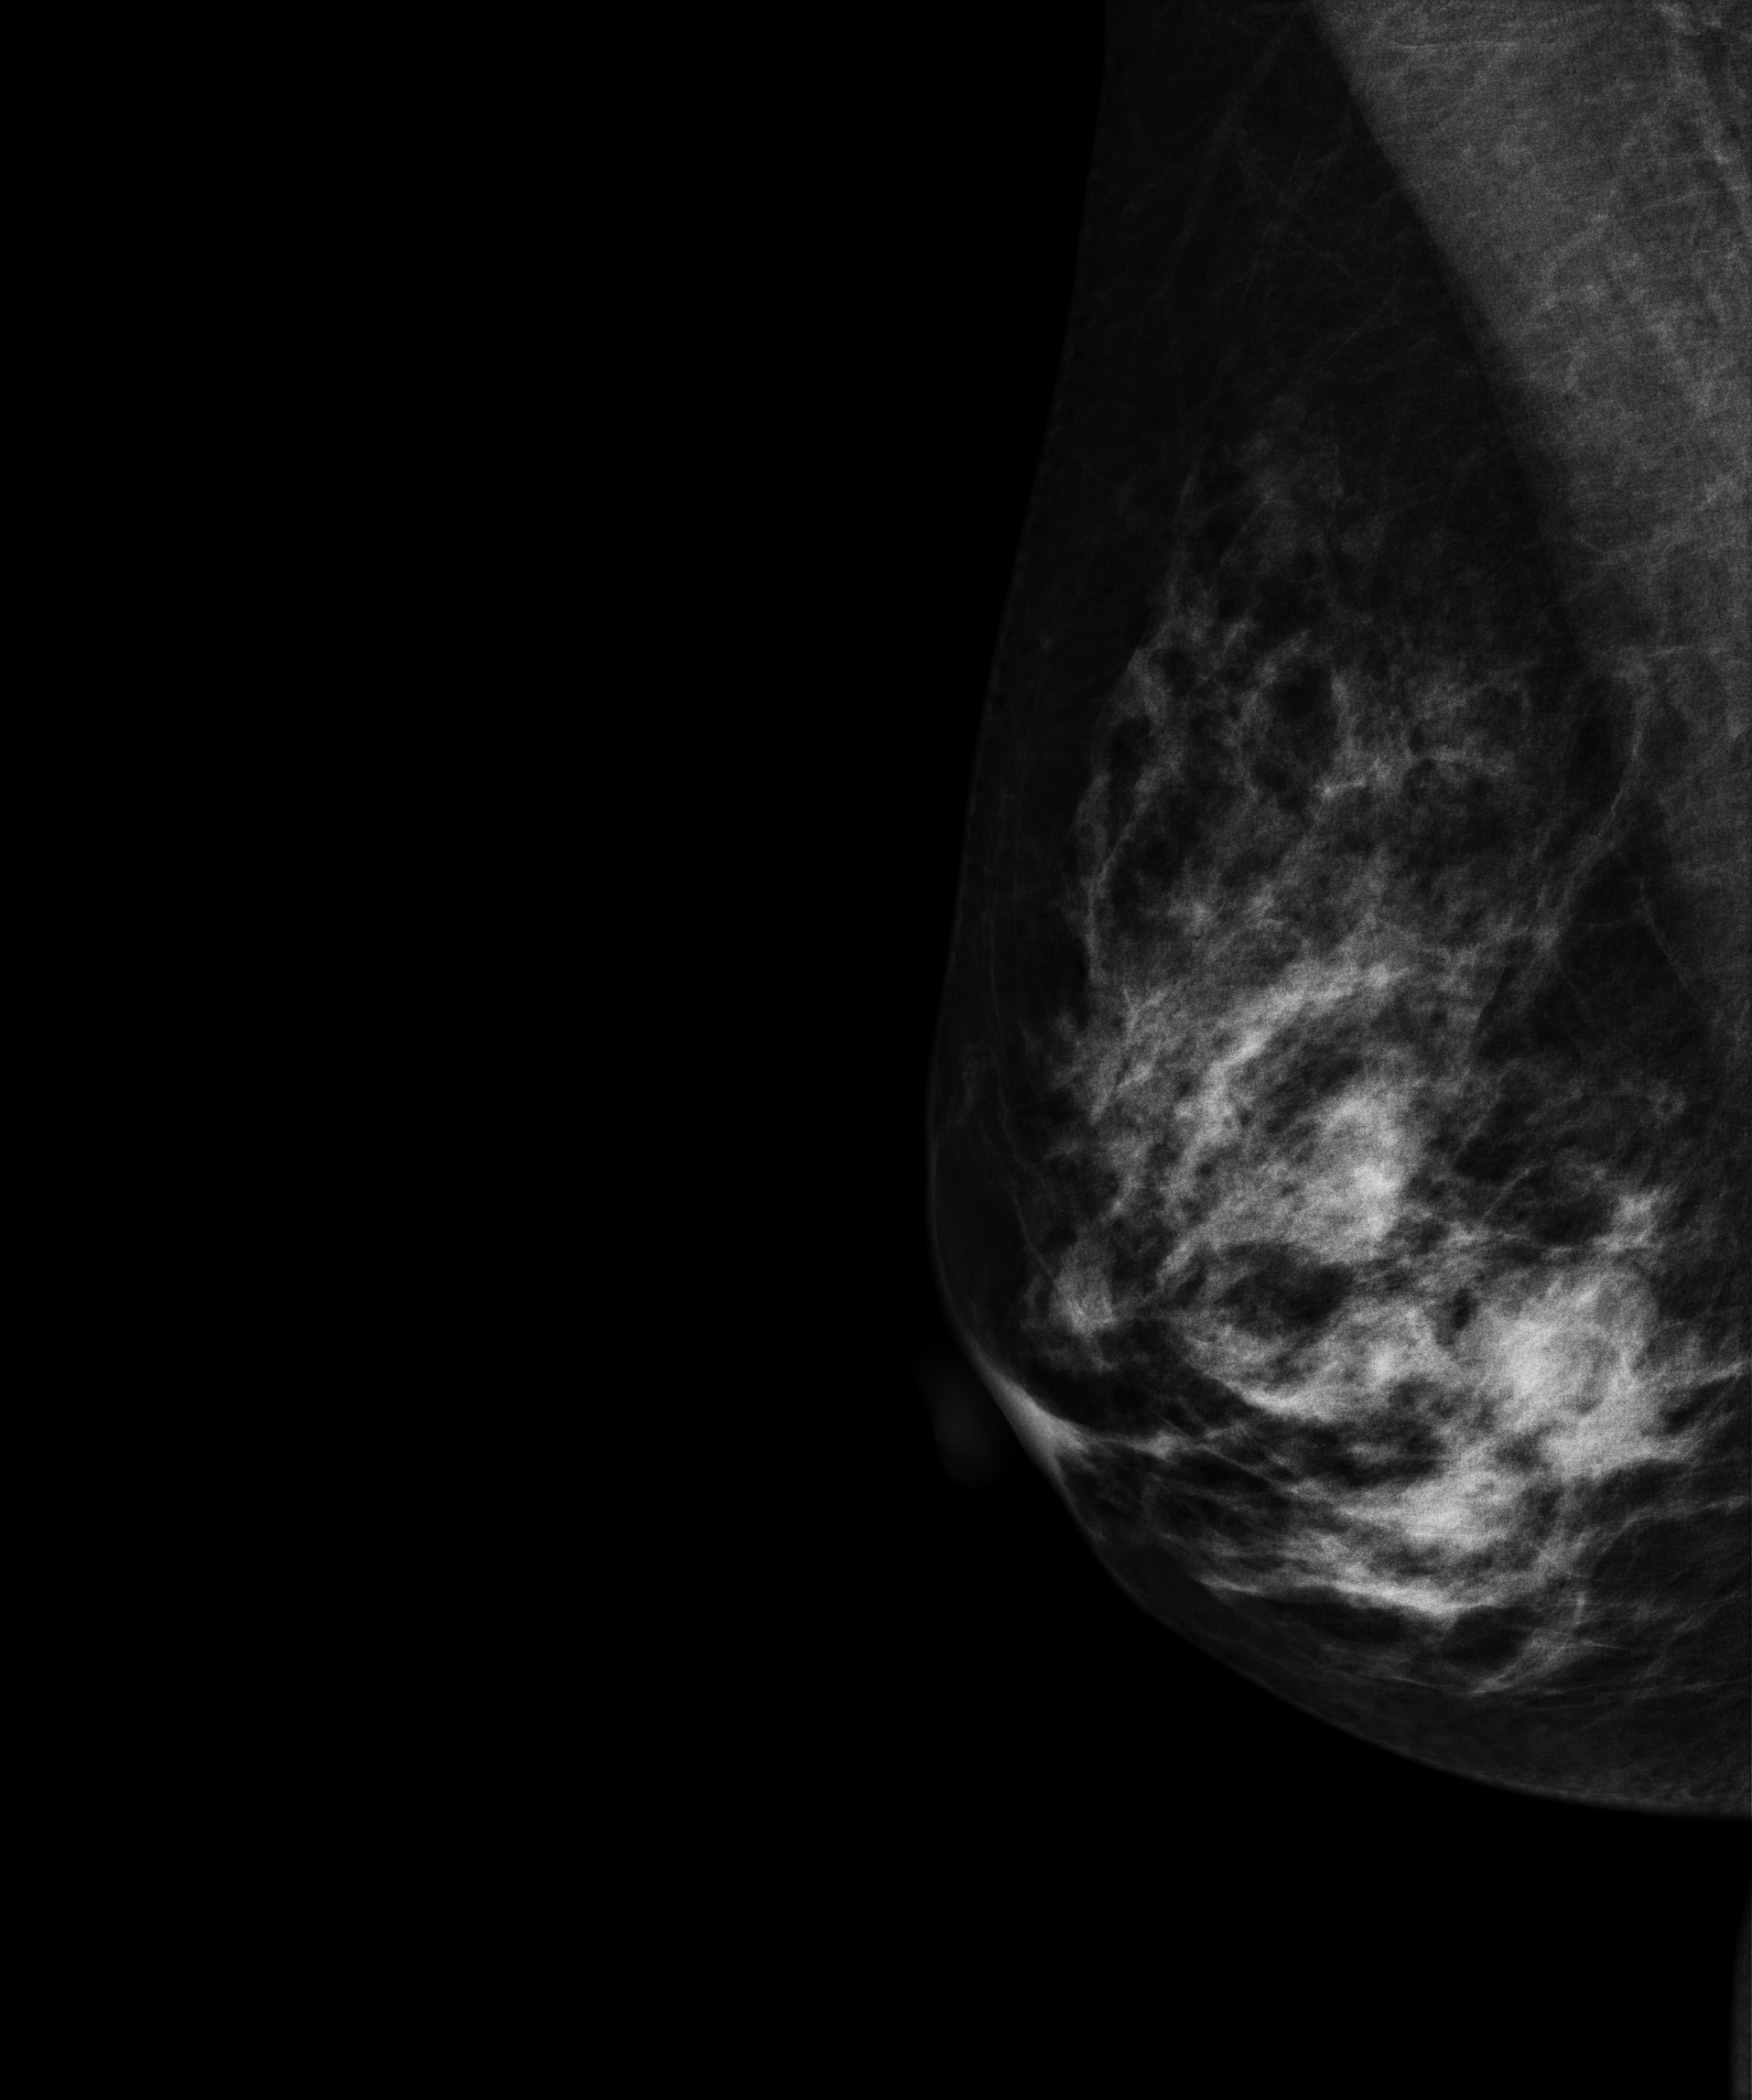
Mammogram, right breast, medio-lateral oblique view. Patient age 43.
This breast has a mass, histologically confirmed malignant. Molecular subtype: luminal B.